Right-breast mammogram, MLO. Patient age 44.
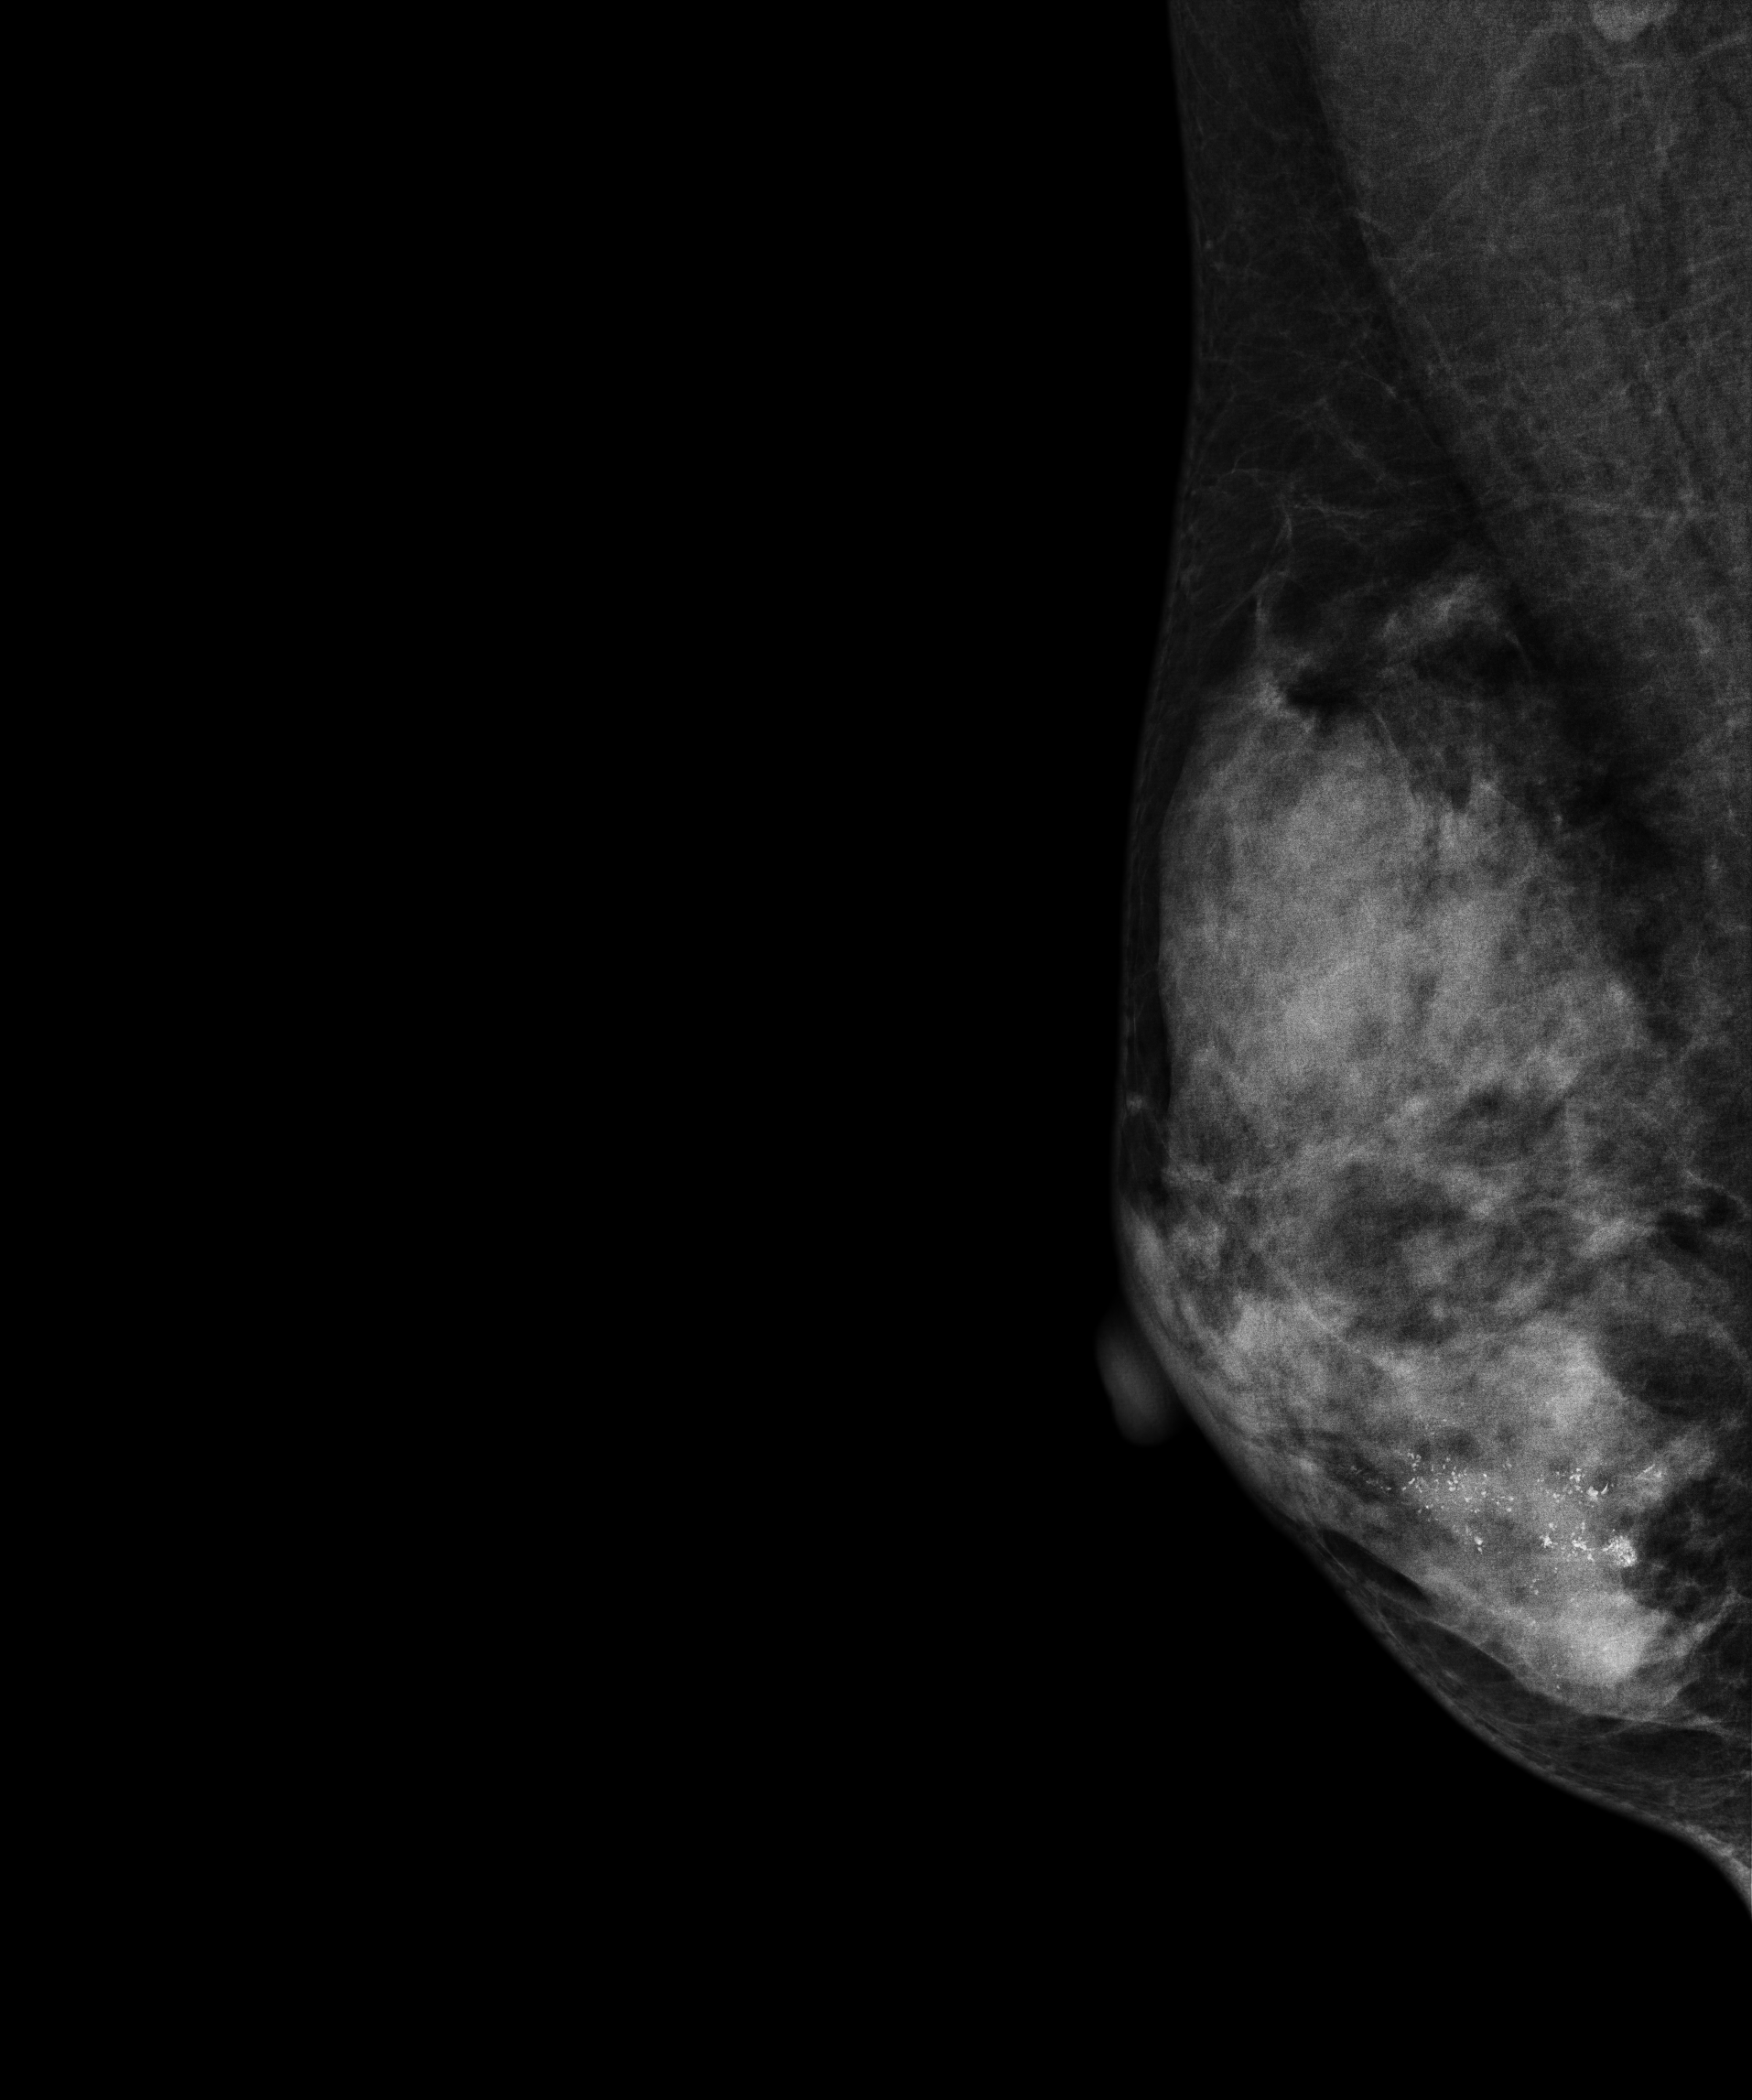
This breast has calcifications, biopsy-proven malignant. Molecular subtype: luminal B.